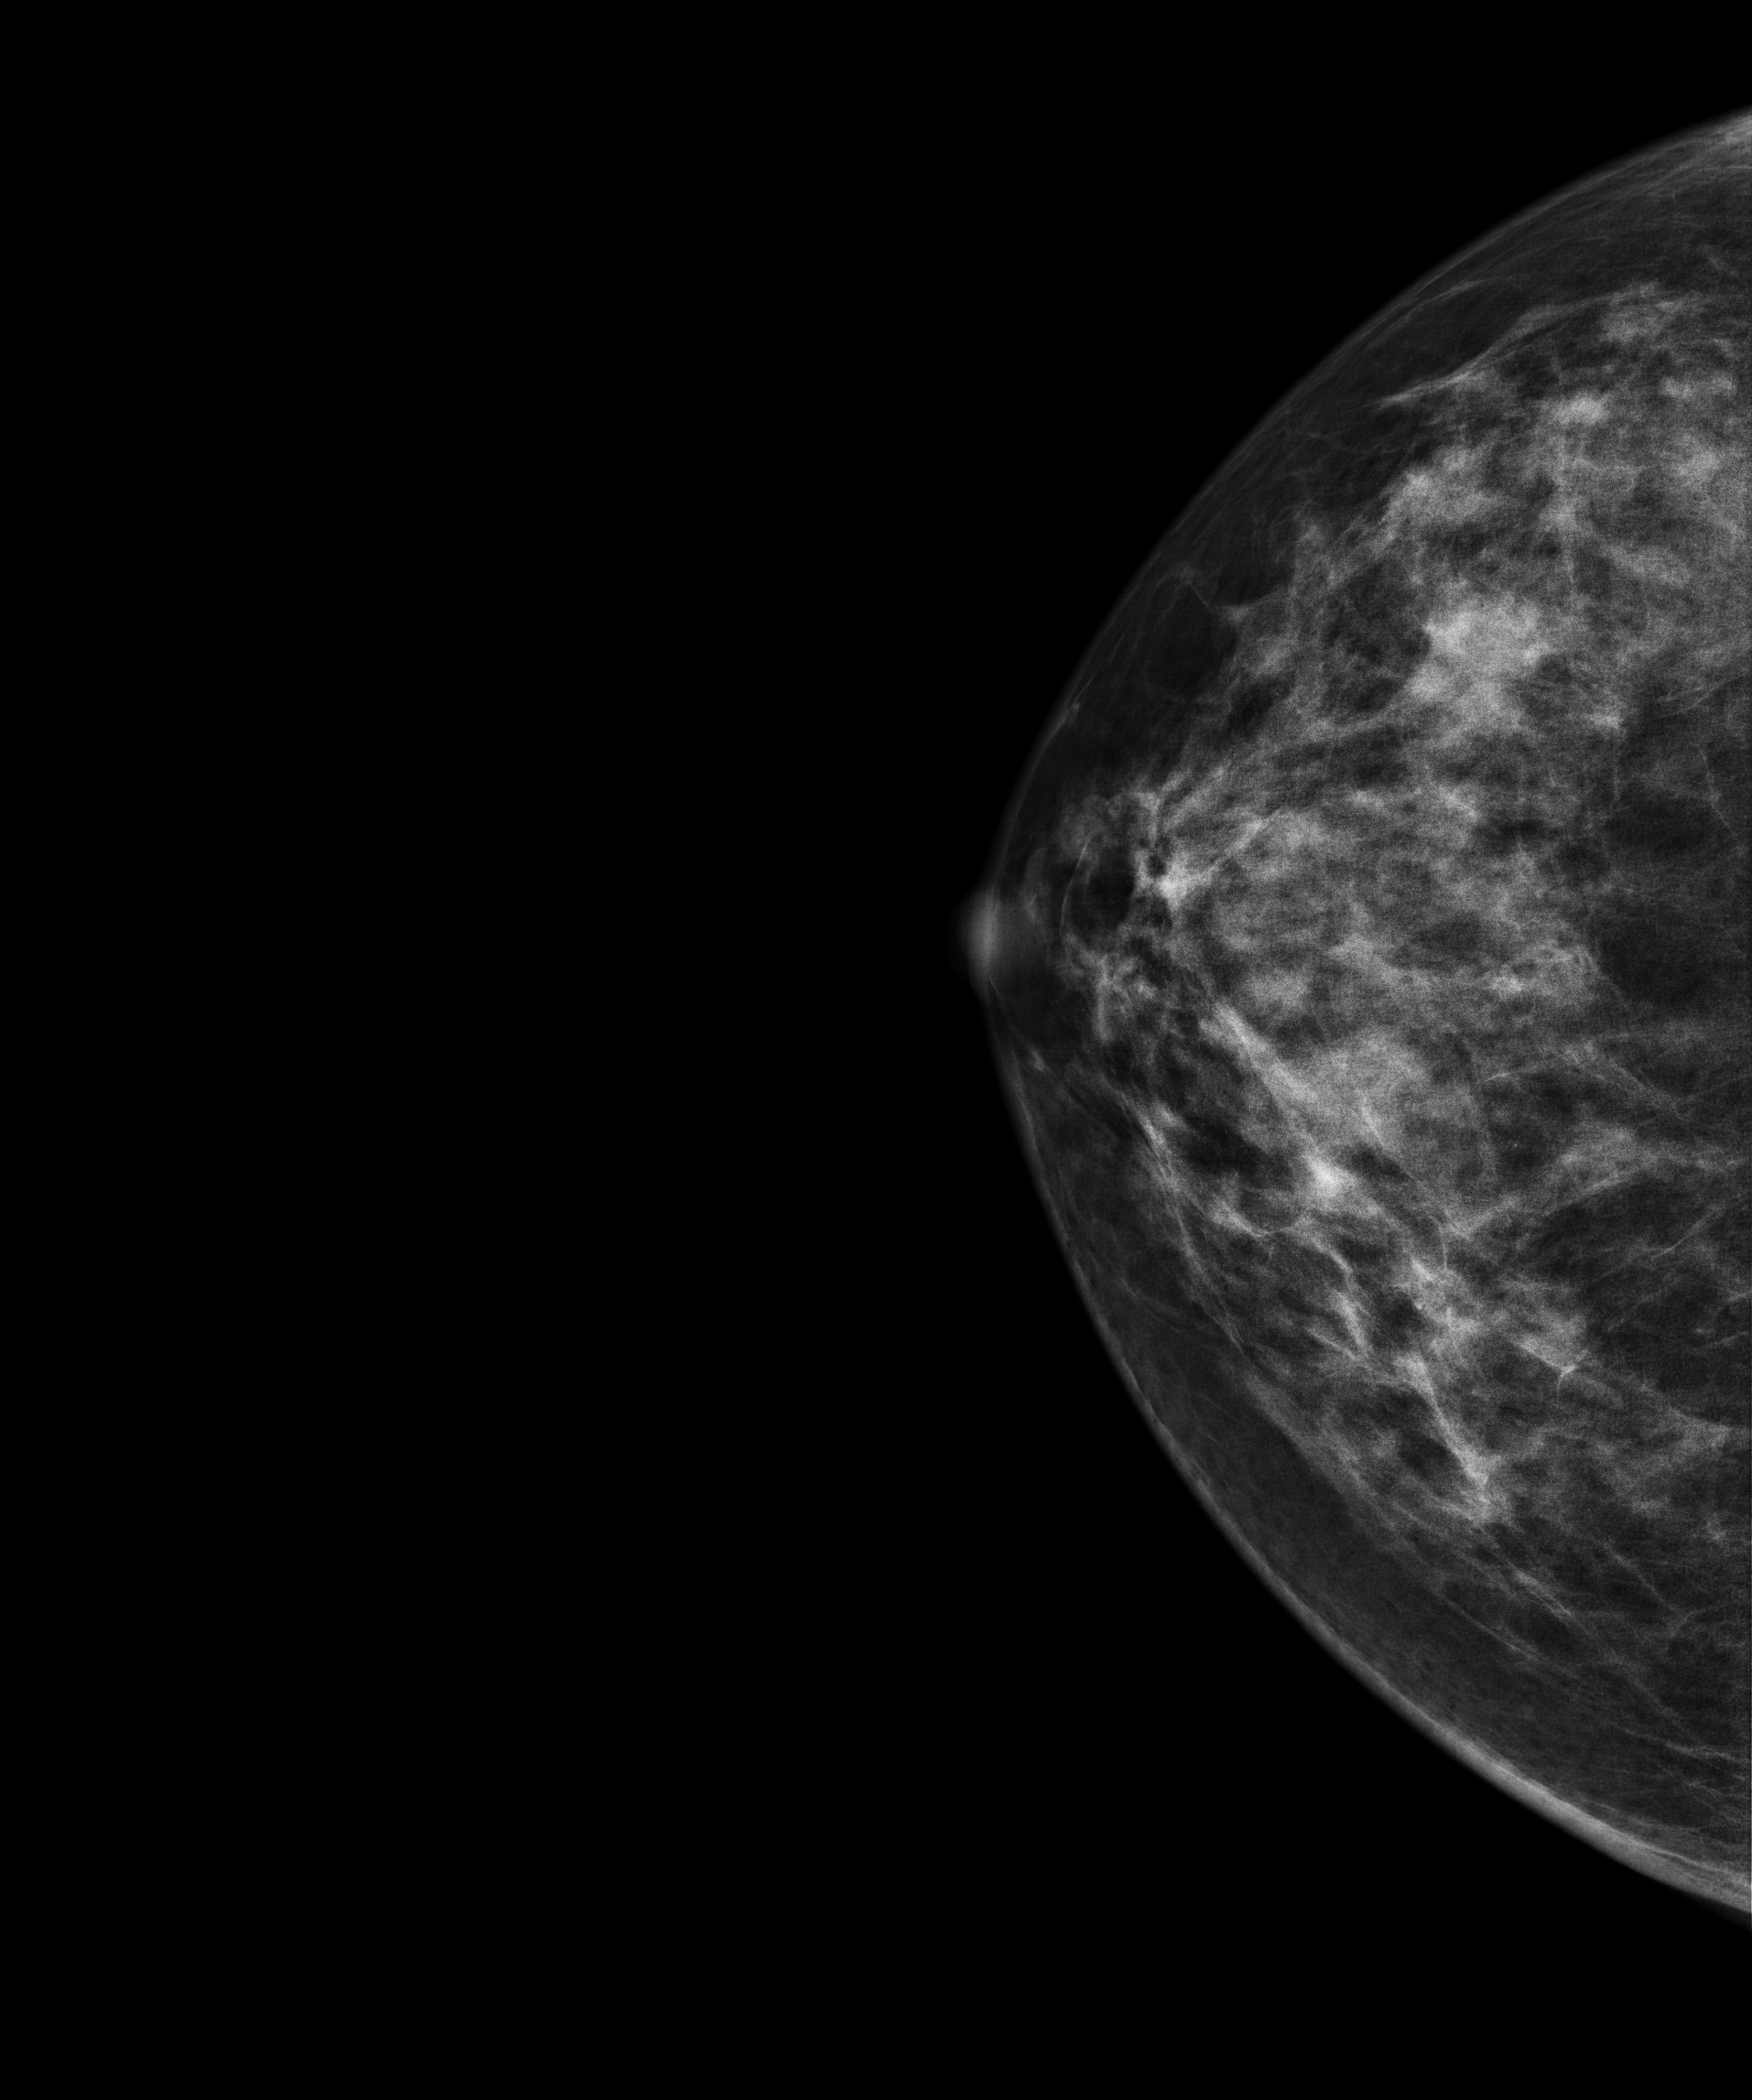
CC mammogram of the right breast. Patient age 52.
This breast has a mass, pathology-confirmed malignant.